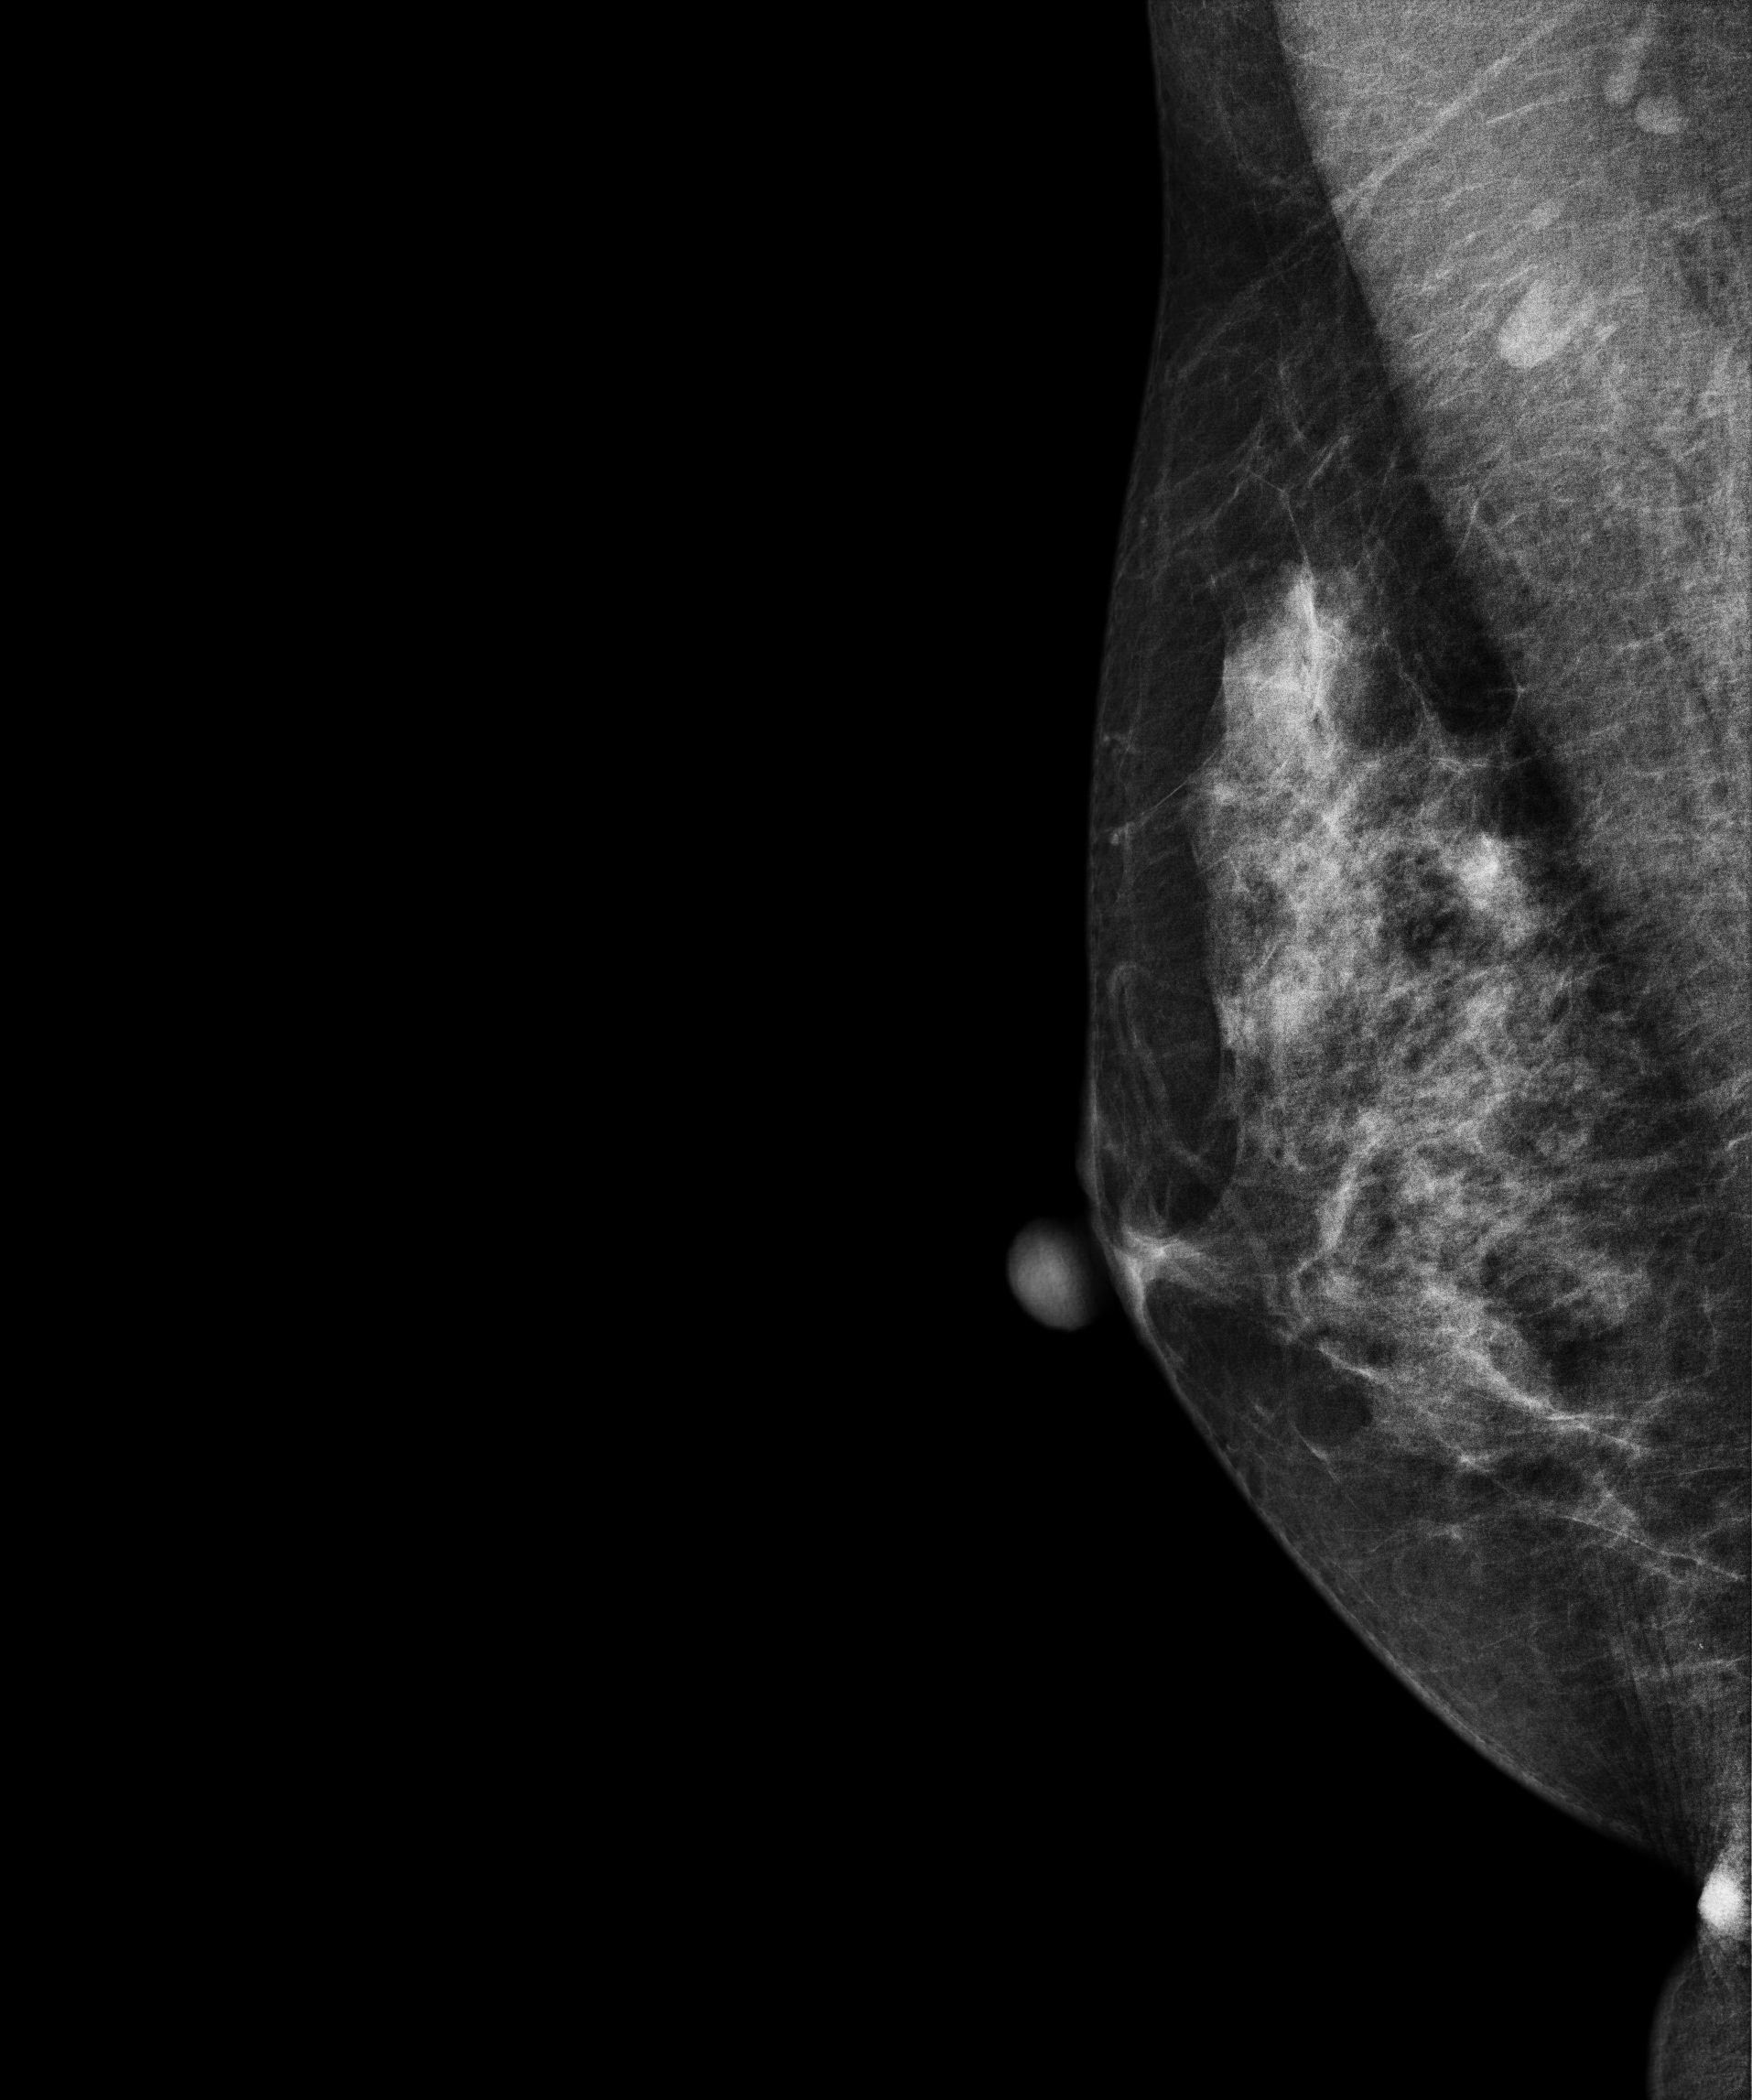
Right-breast mammogram, medio-lateral oblique. 51 y/o patient.
Contralateral breast — no documented abnormality on this side.